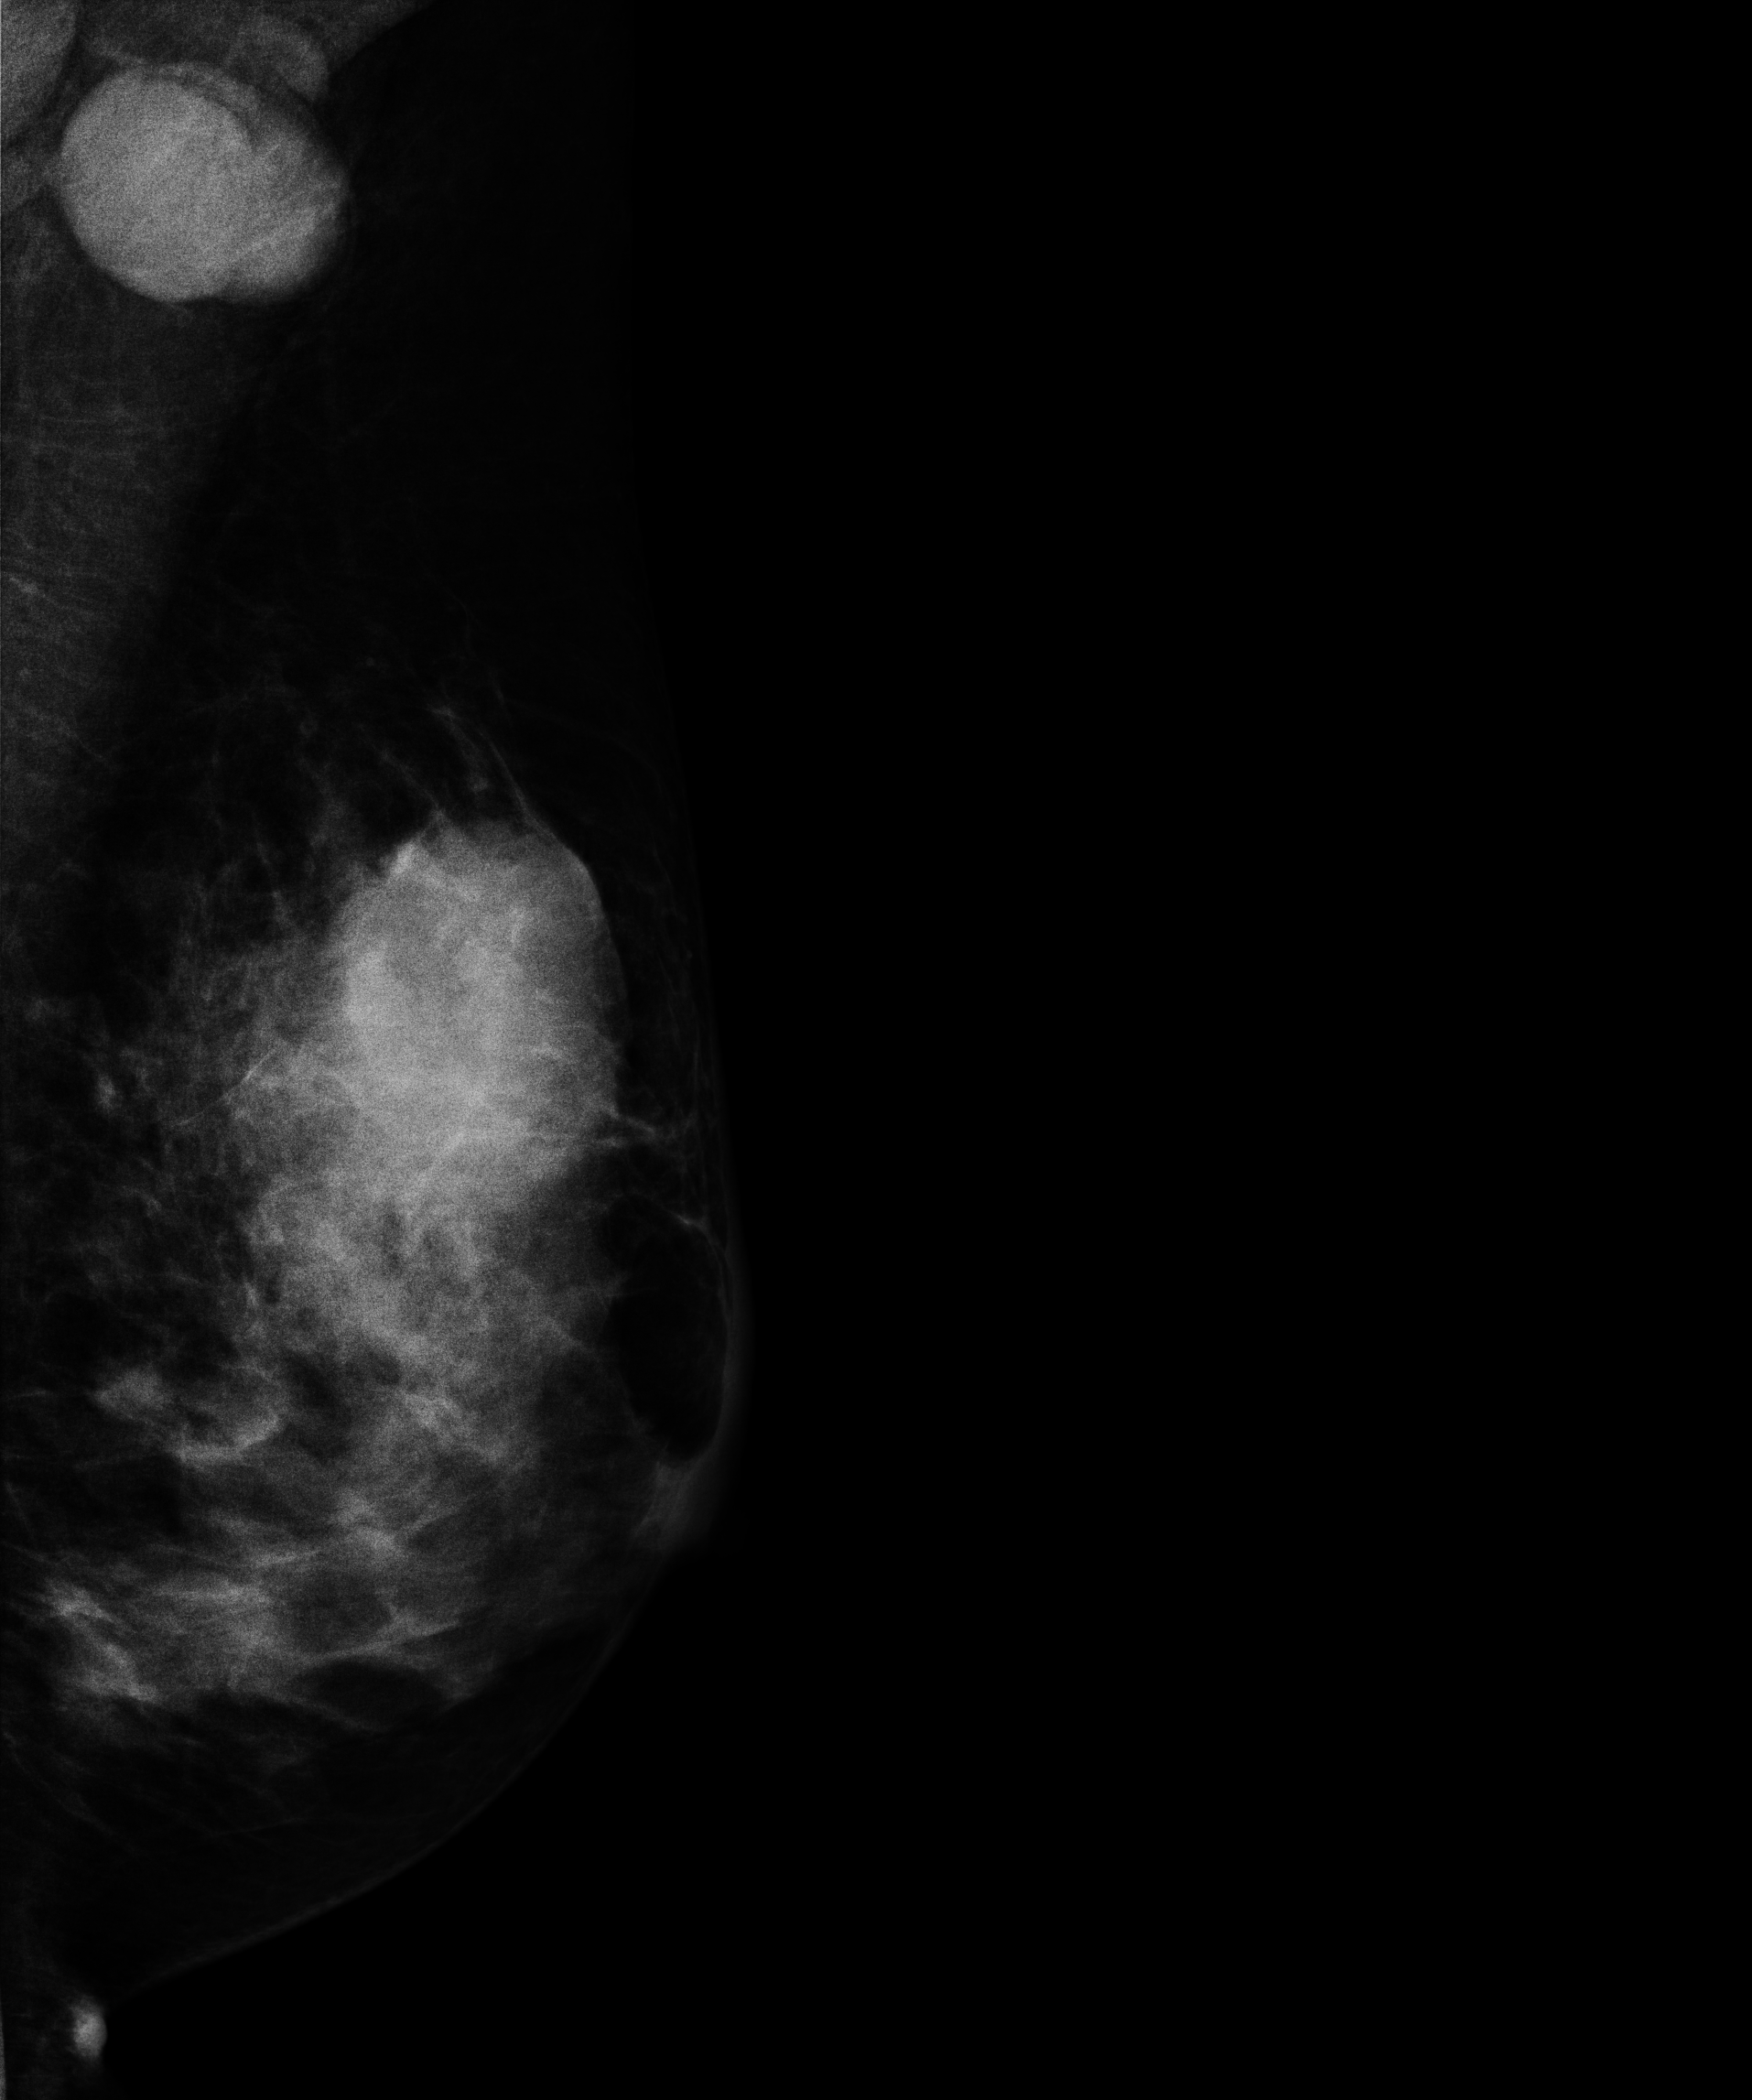
MLO mammogram of the left breast. 29-year-old patient.
This breast has a mass, pathology-confirmed malignant. Molecular subtype: triple-negative.